Mammogram — left cranio-caudal. 46-year-old patient.
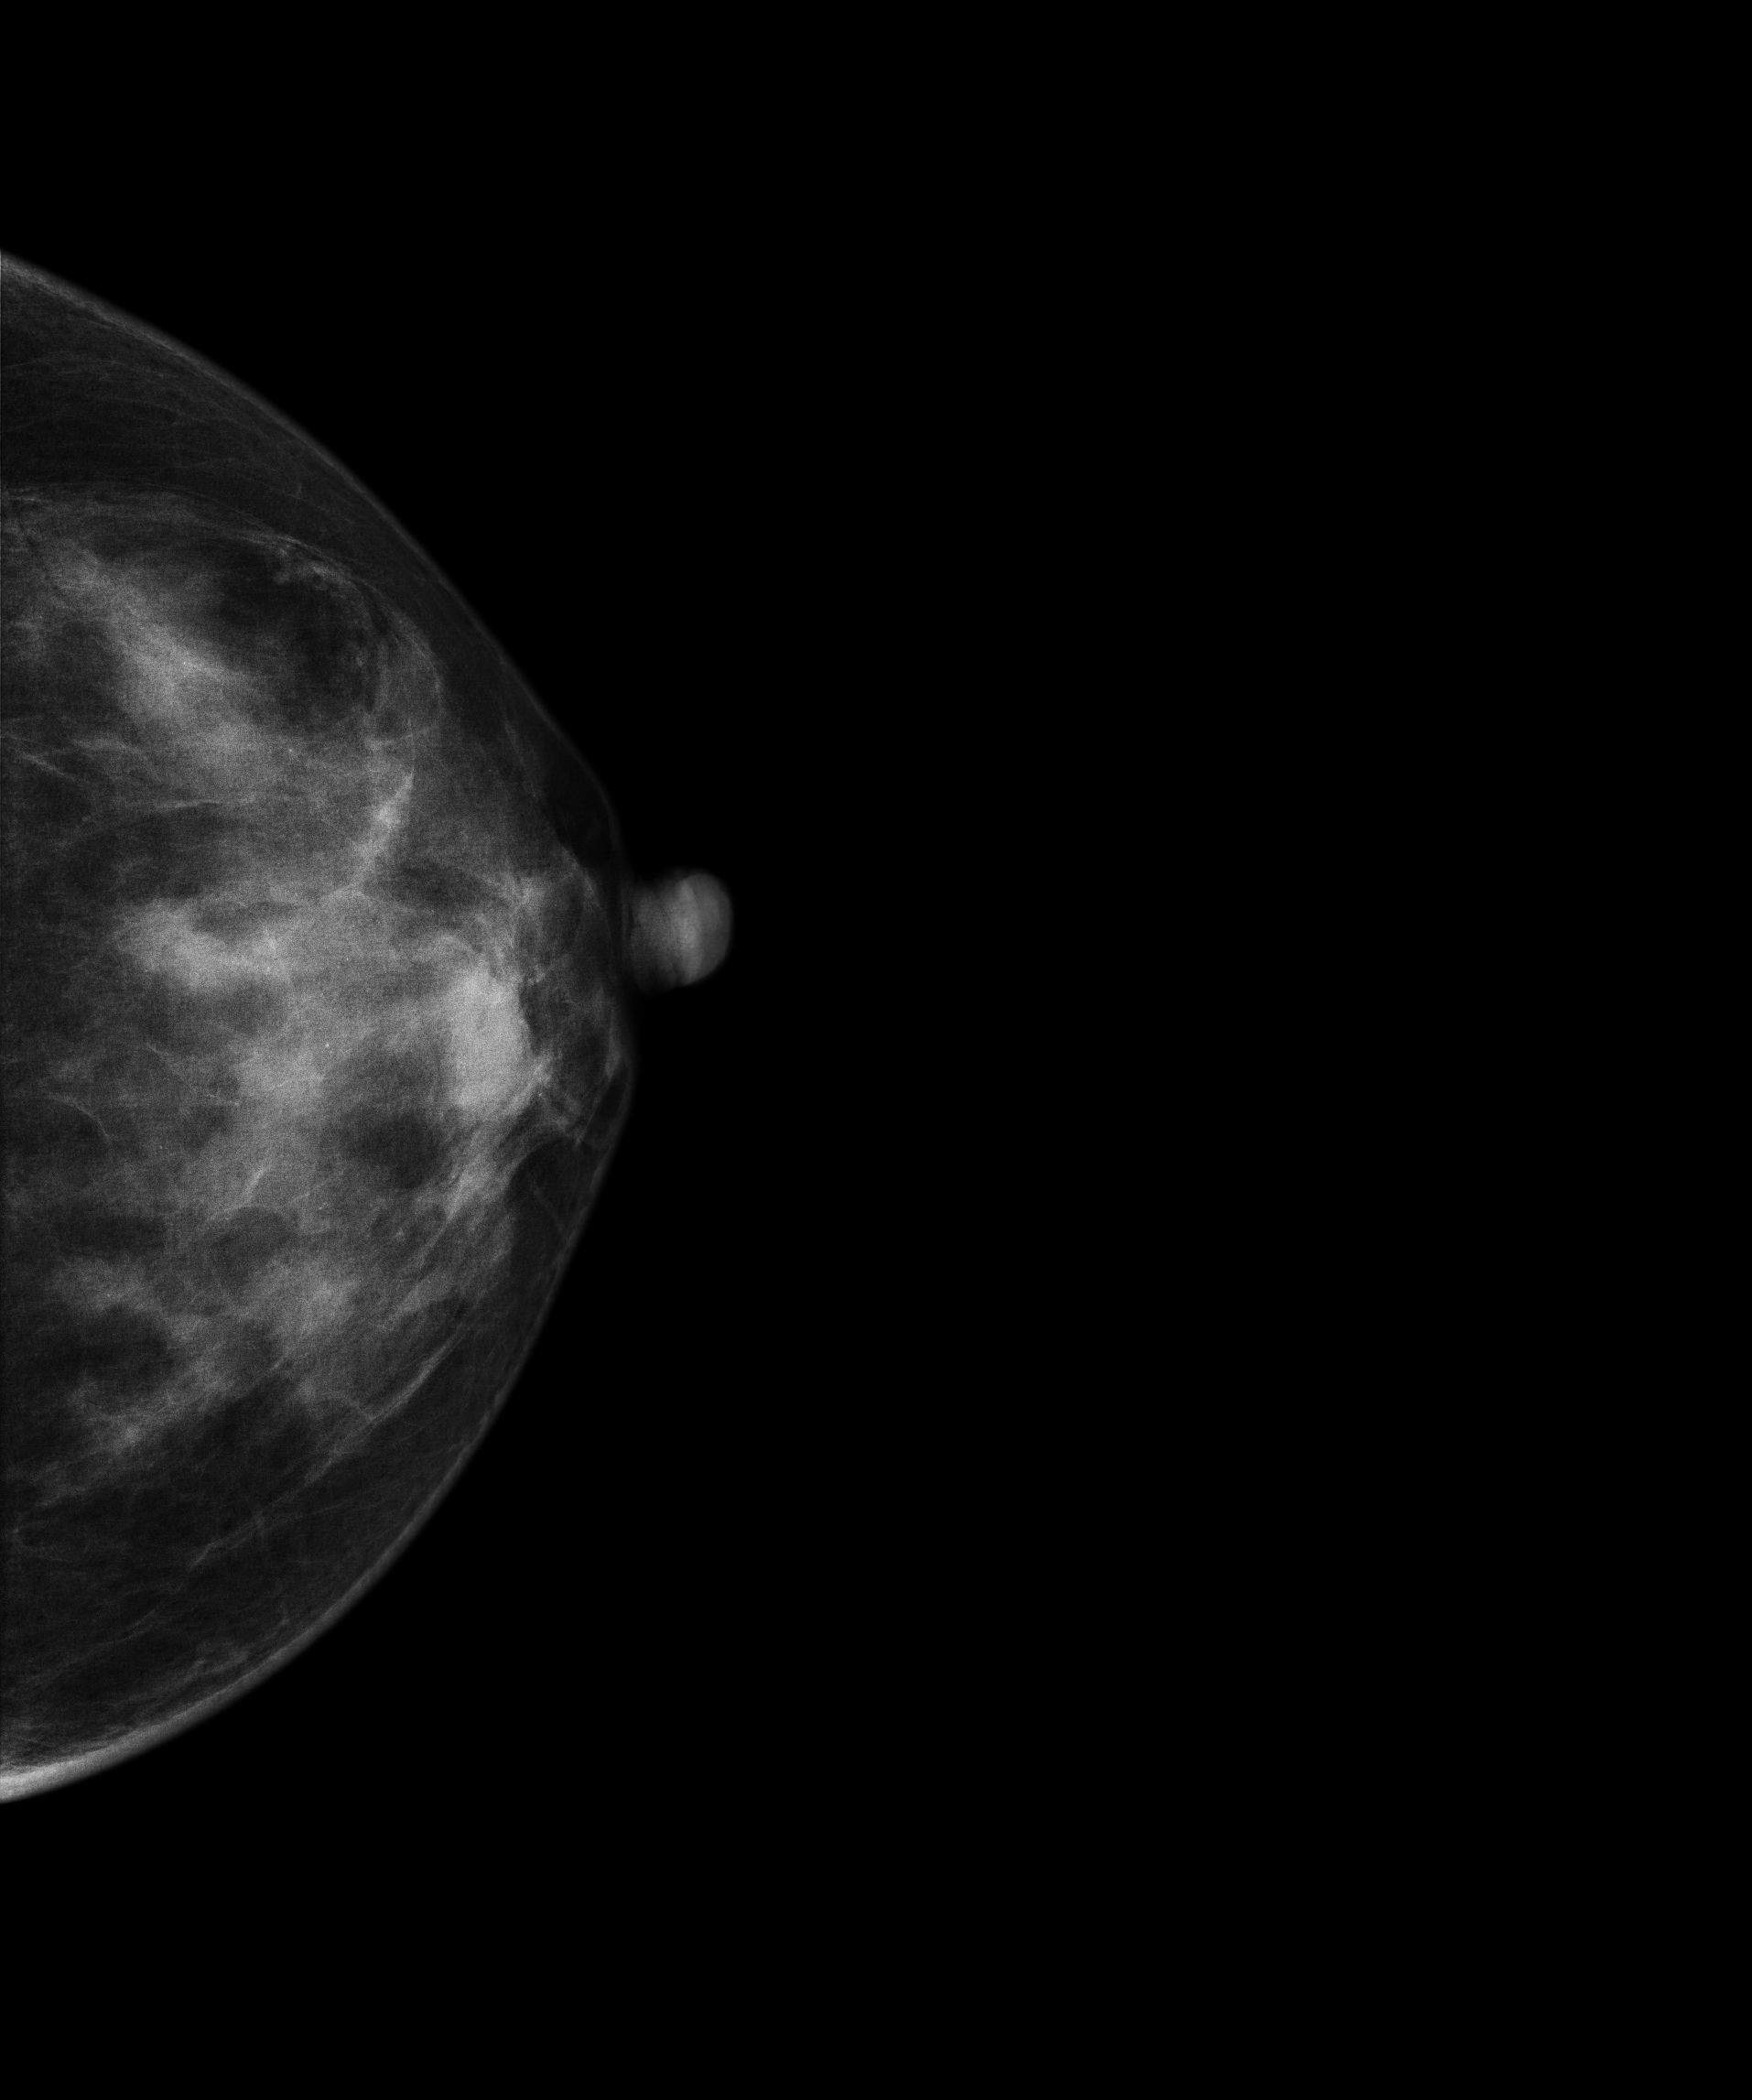
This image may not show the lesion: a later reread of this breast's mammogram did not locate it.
This breast has a mass, histologically confirmed benign.